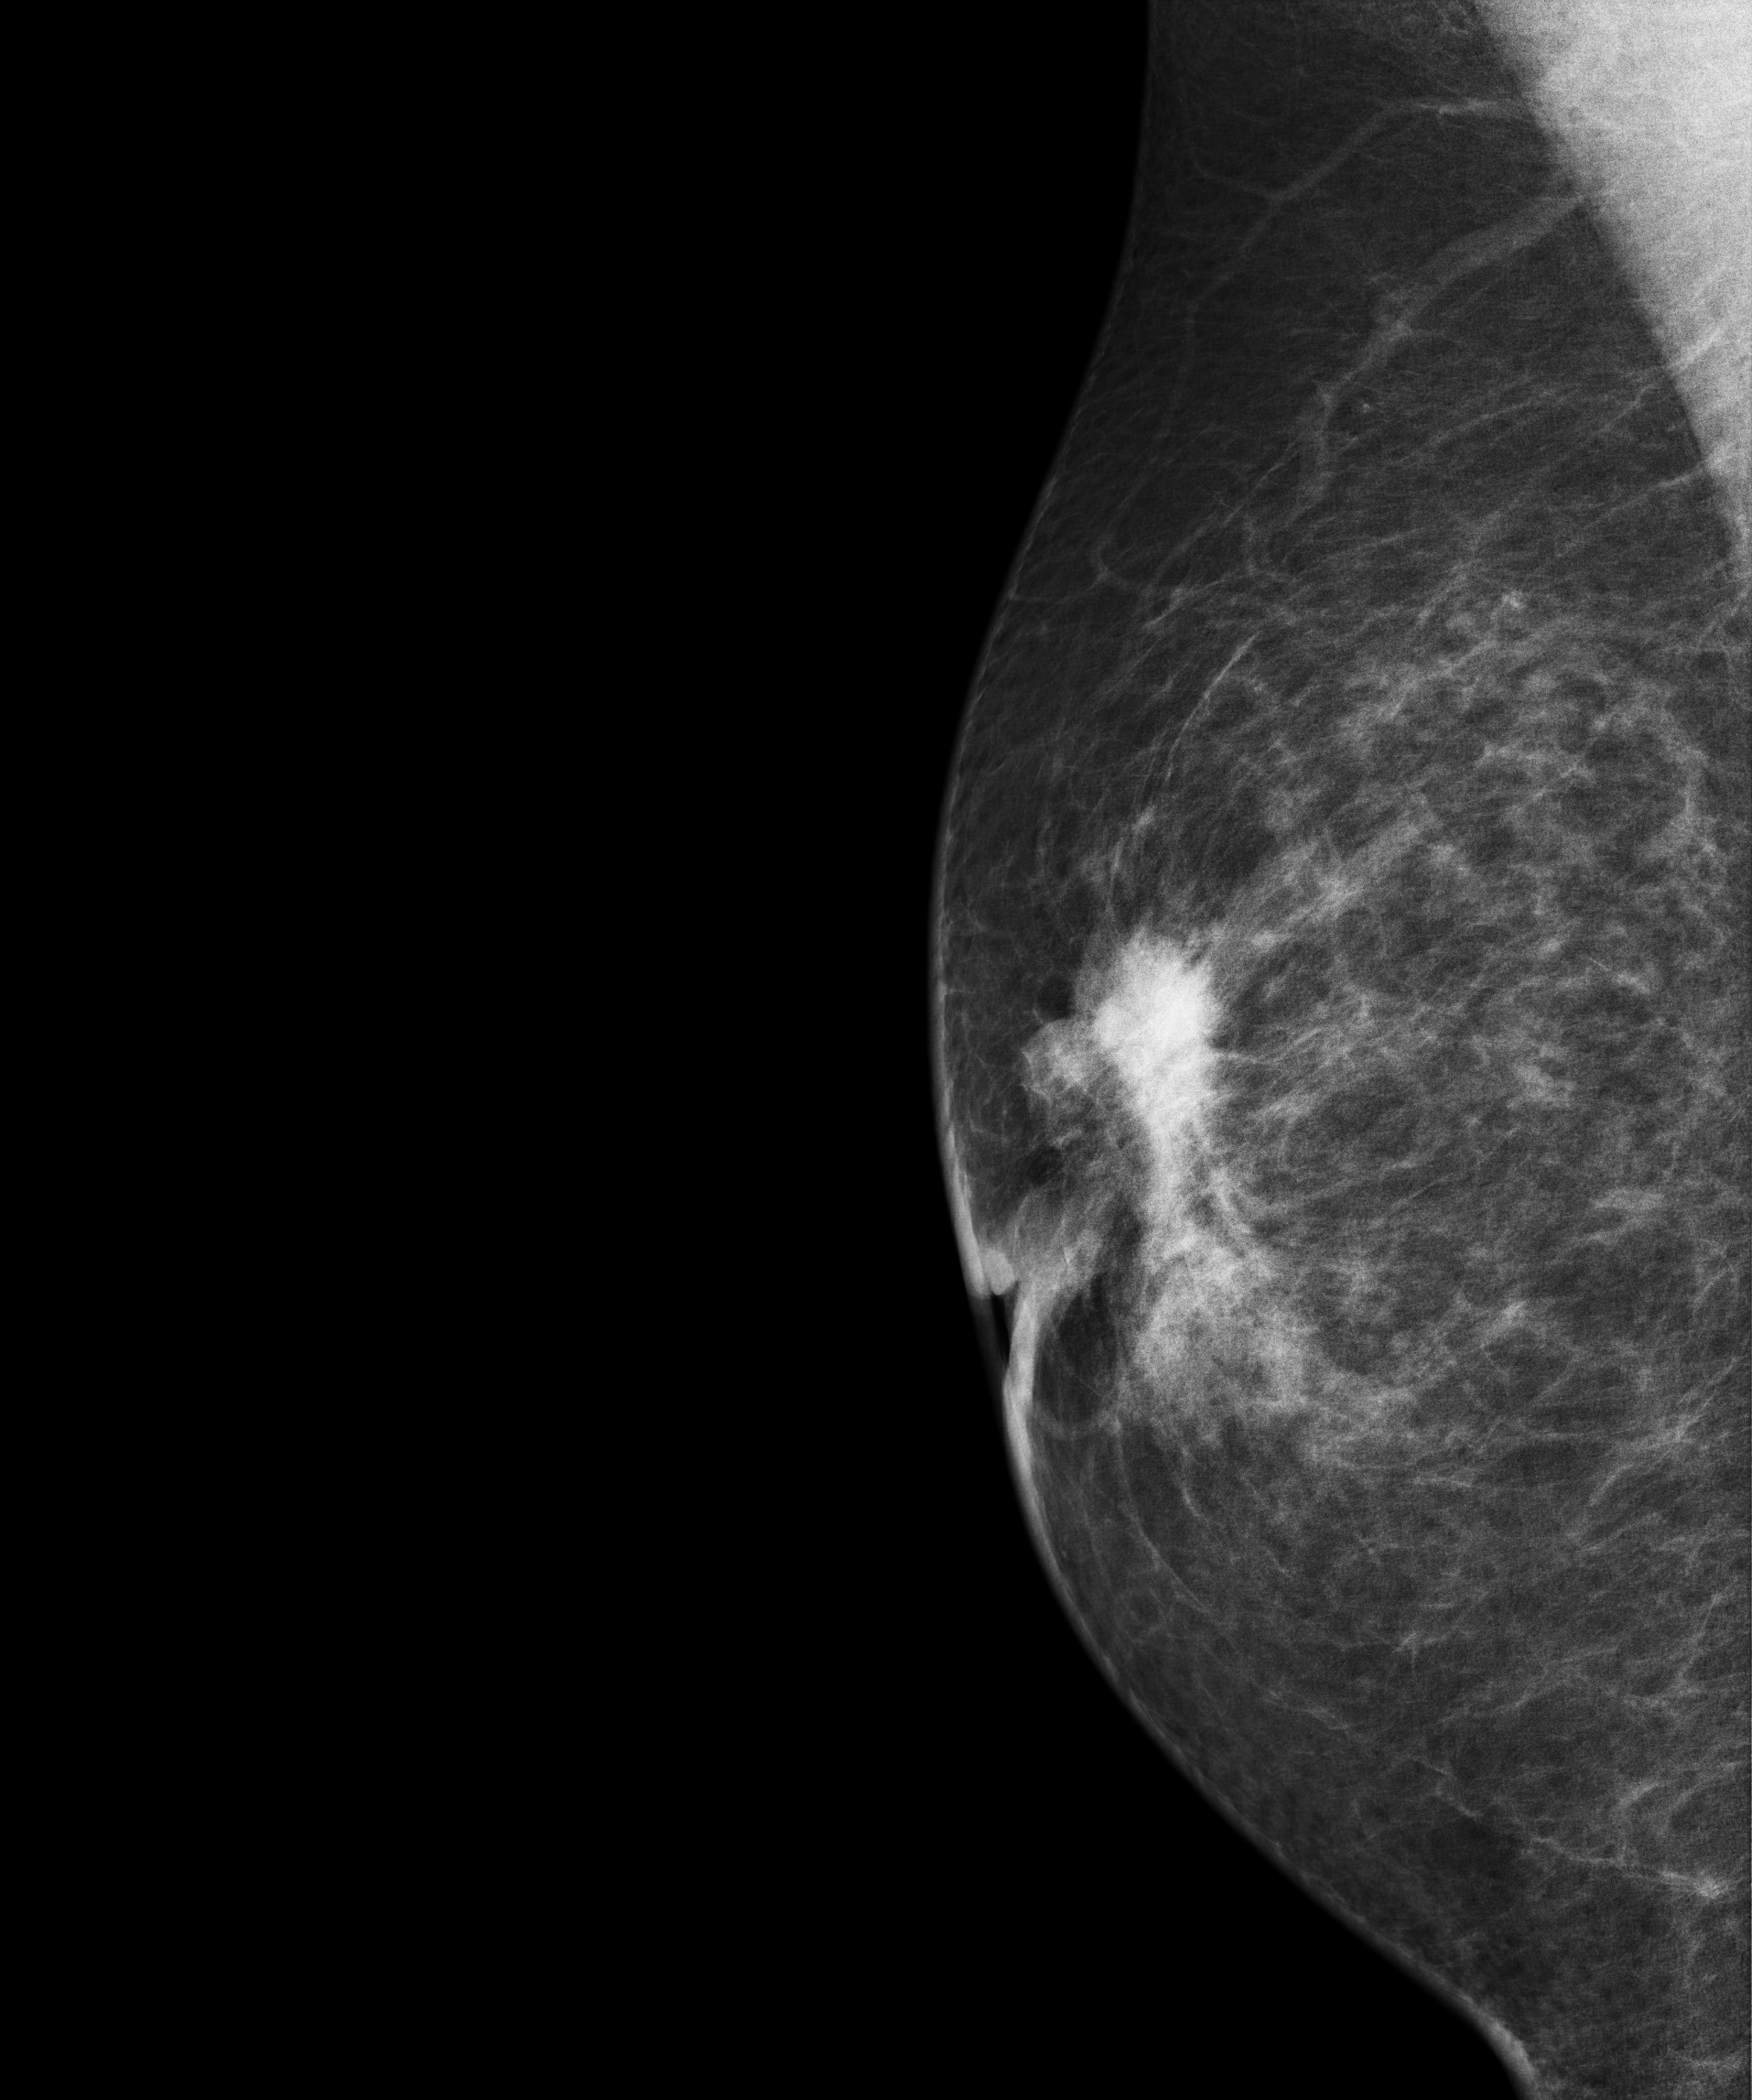
Mammogram, right breast, medio-lateral oblique view. 47-year-old patient.
This breast has a mass, pathology-confirmed malignant. Molecular subtype: luminal A.